Digital mammography. Right breast, MLO projection. Patient age 35.
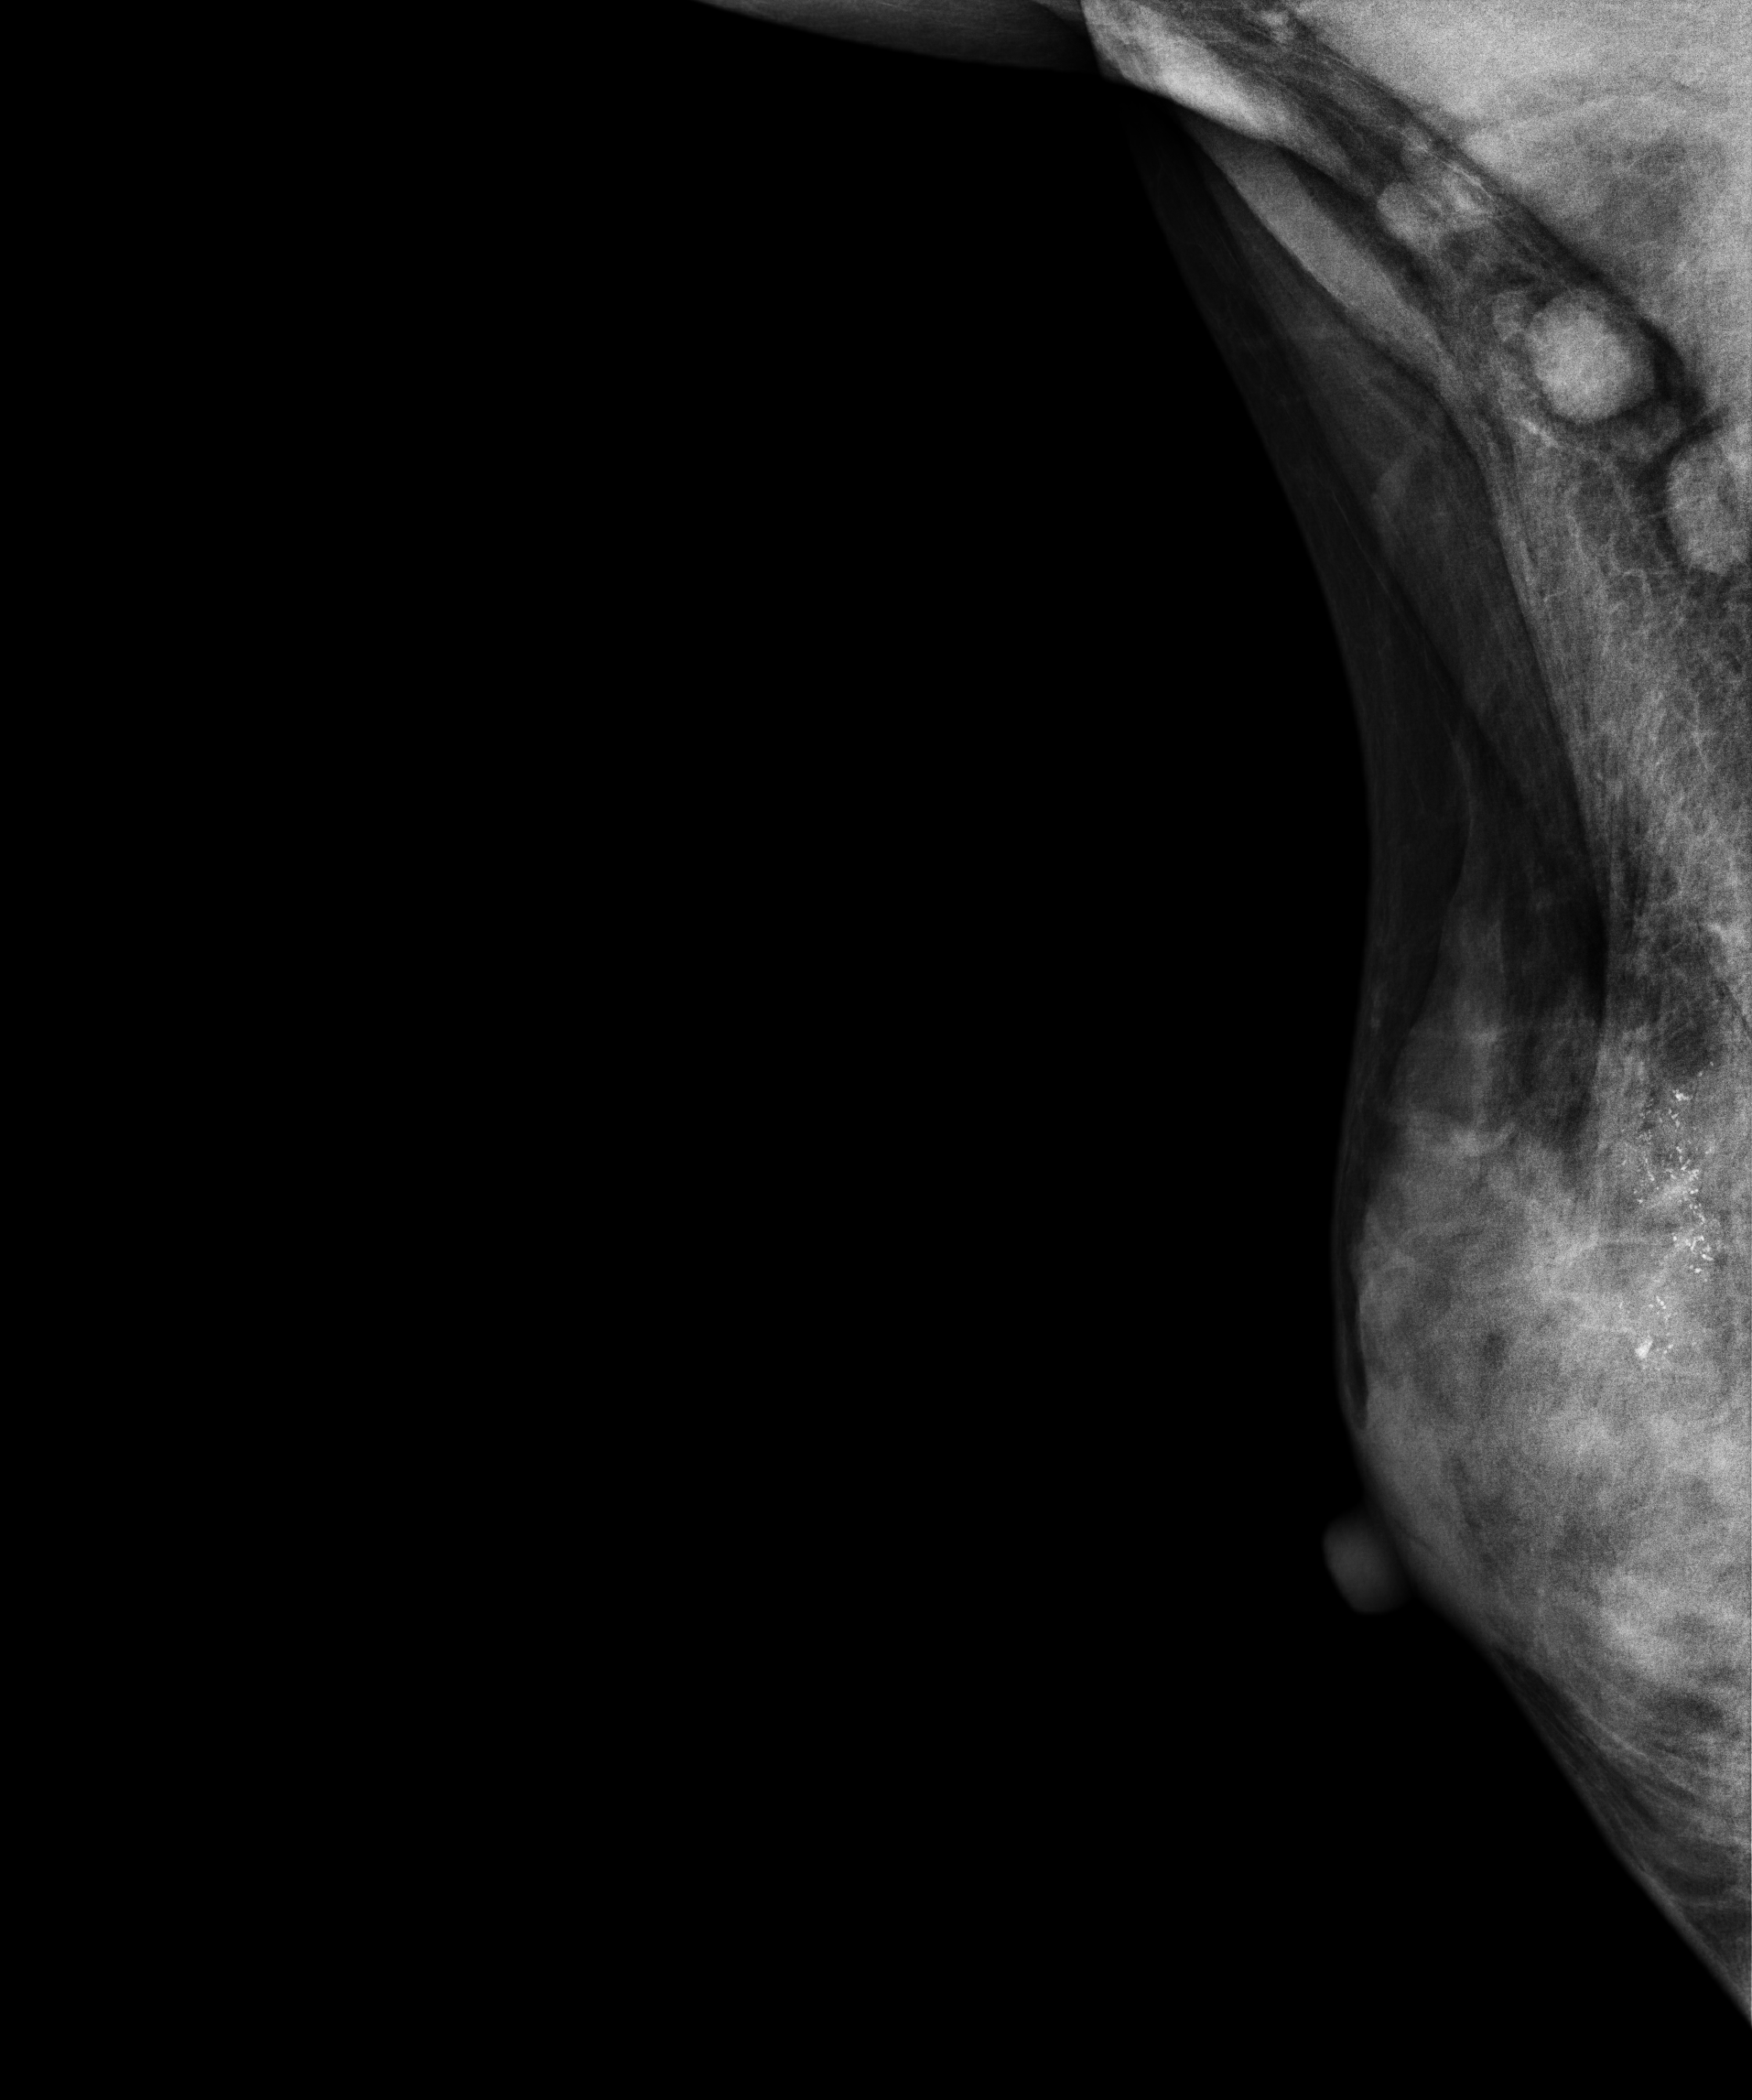
This breast has calcifications, biopsy-confirmed malignant. Molecular subtype: triple-negative.